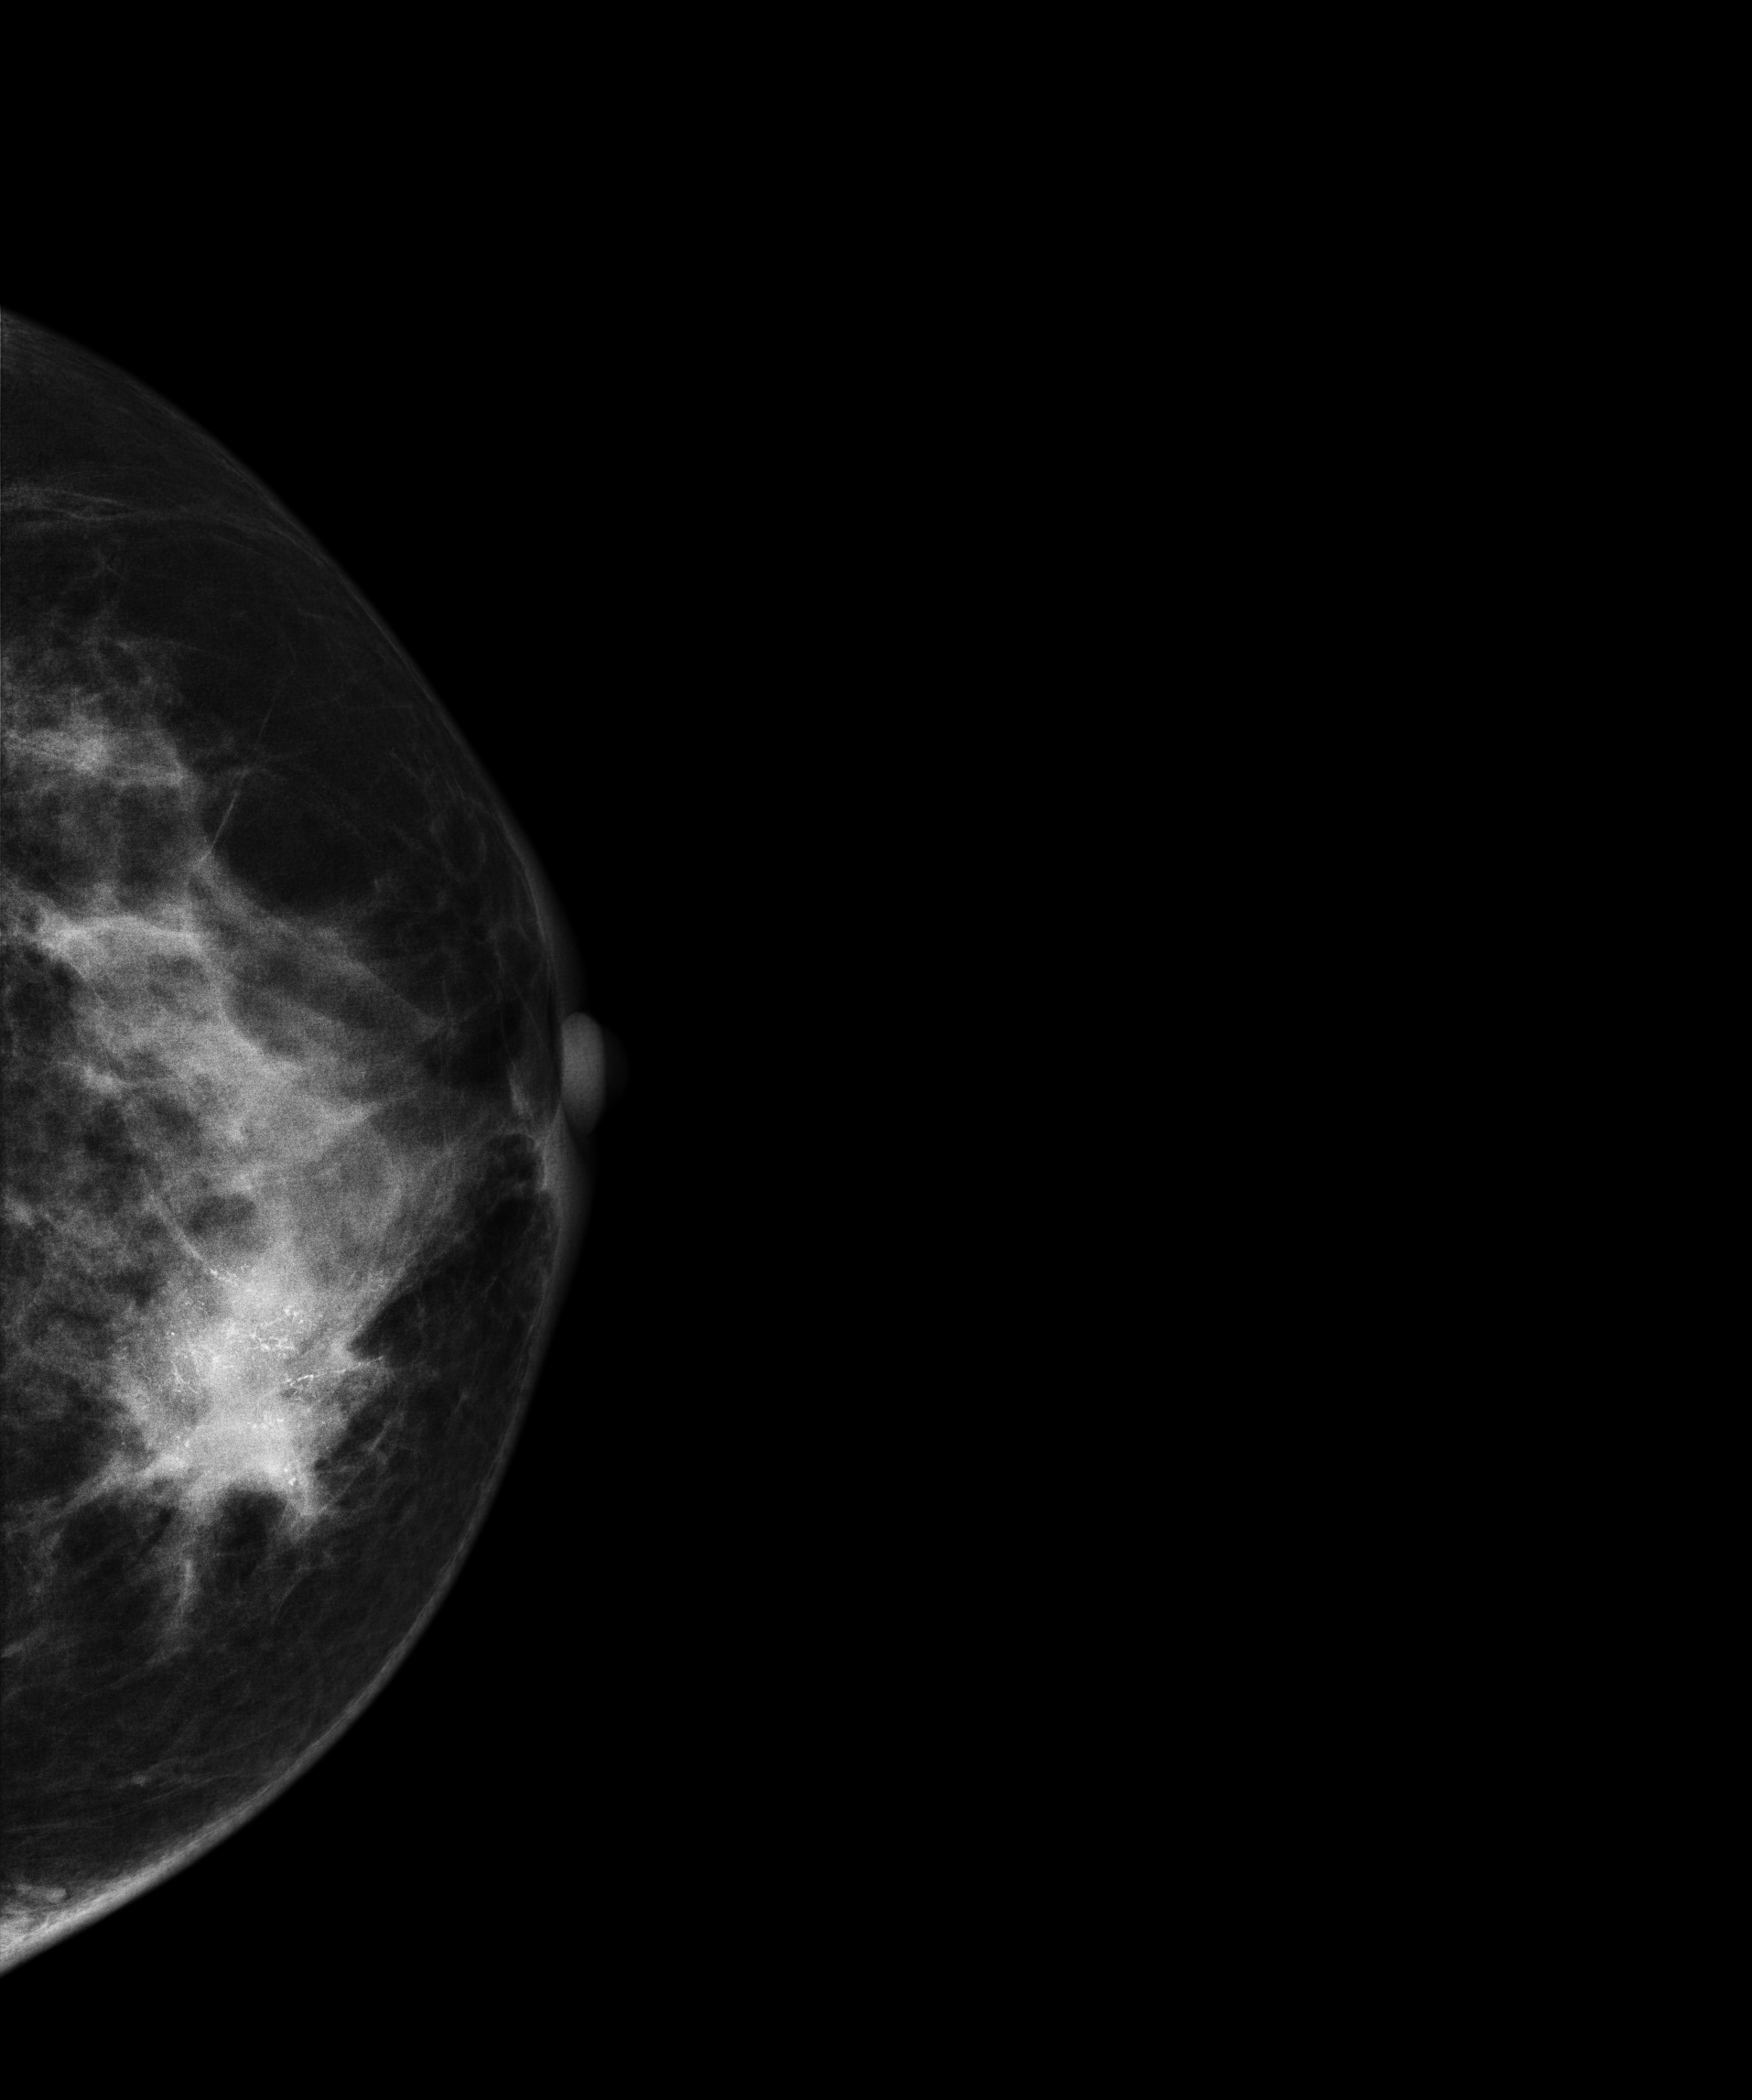
Left-breast mammogram, cranio-caudal. Patient age 58.
This breast has a mass and calcifications, histologically confirmed malignant. Molecular subtype: luminal B.